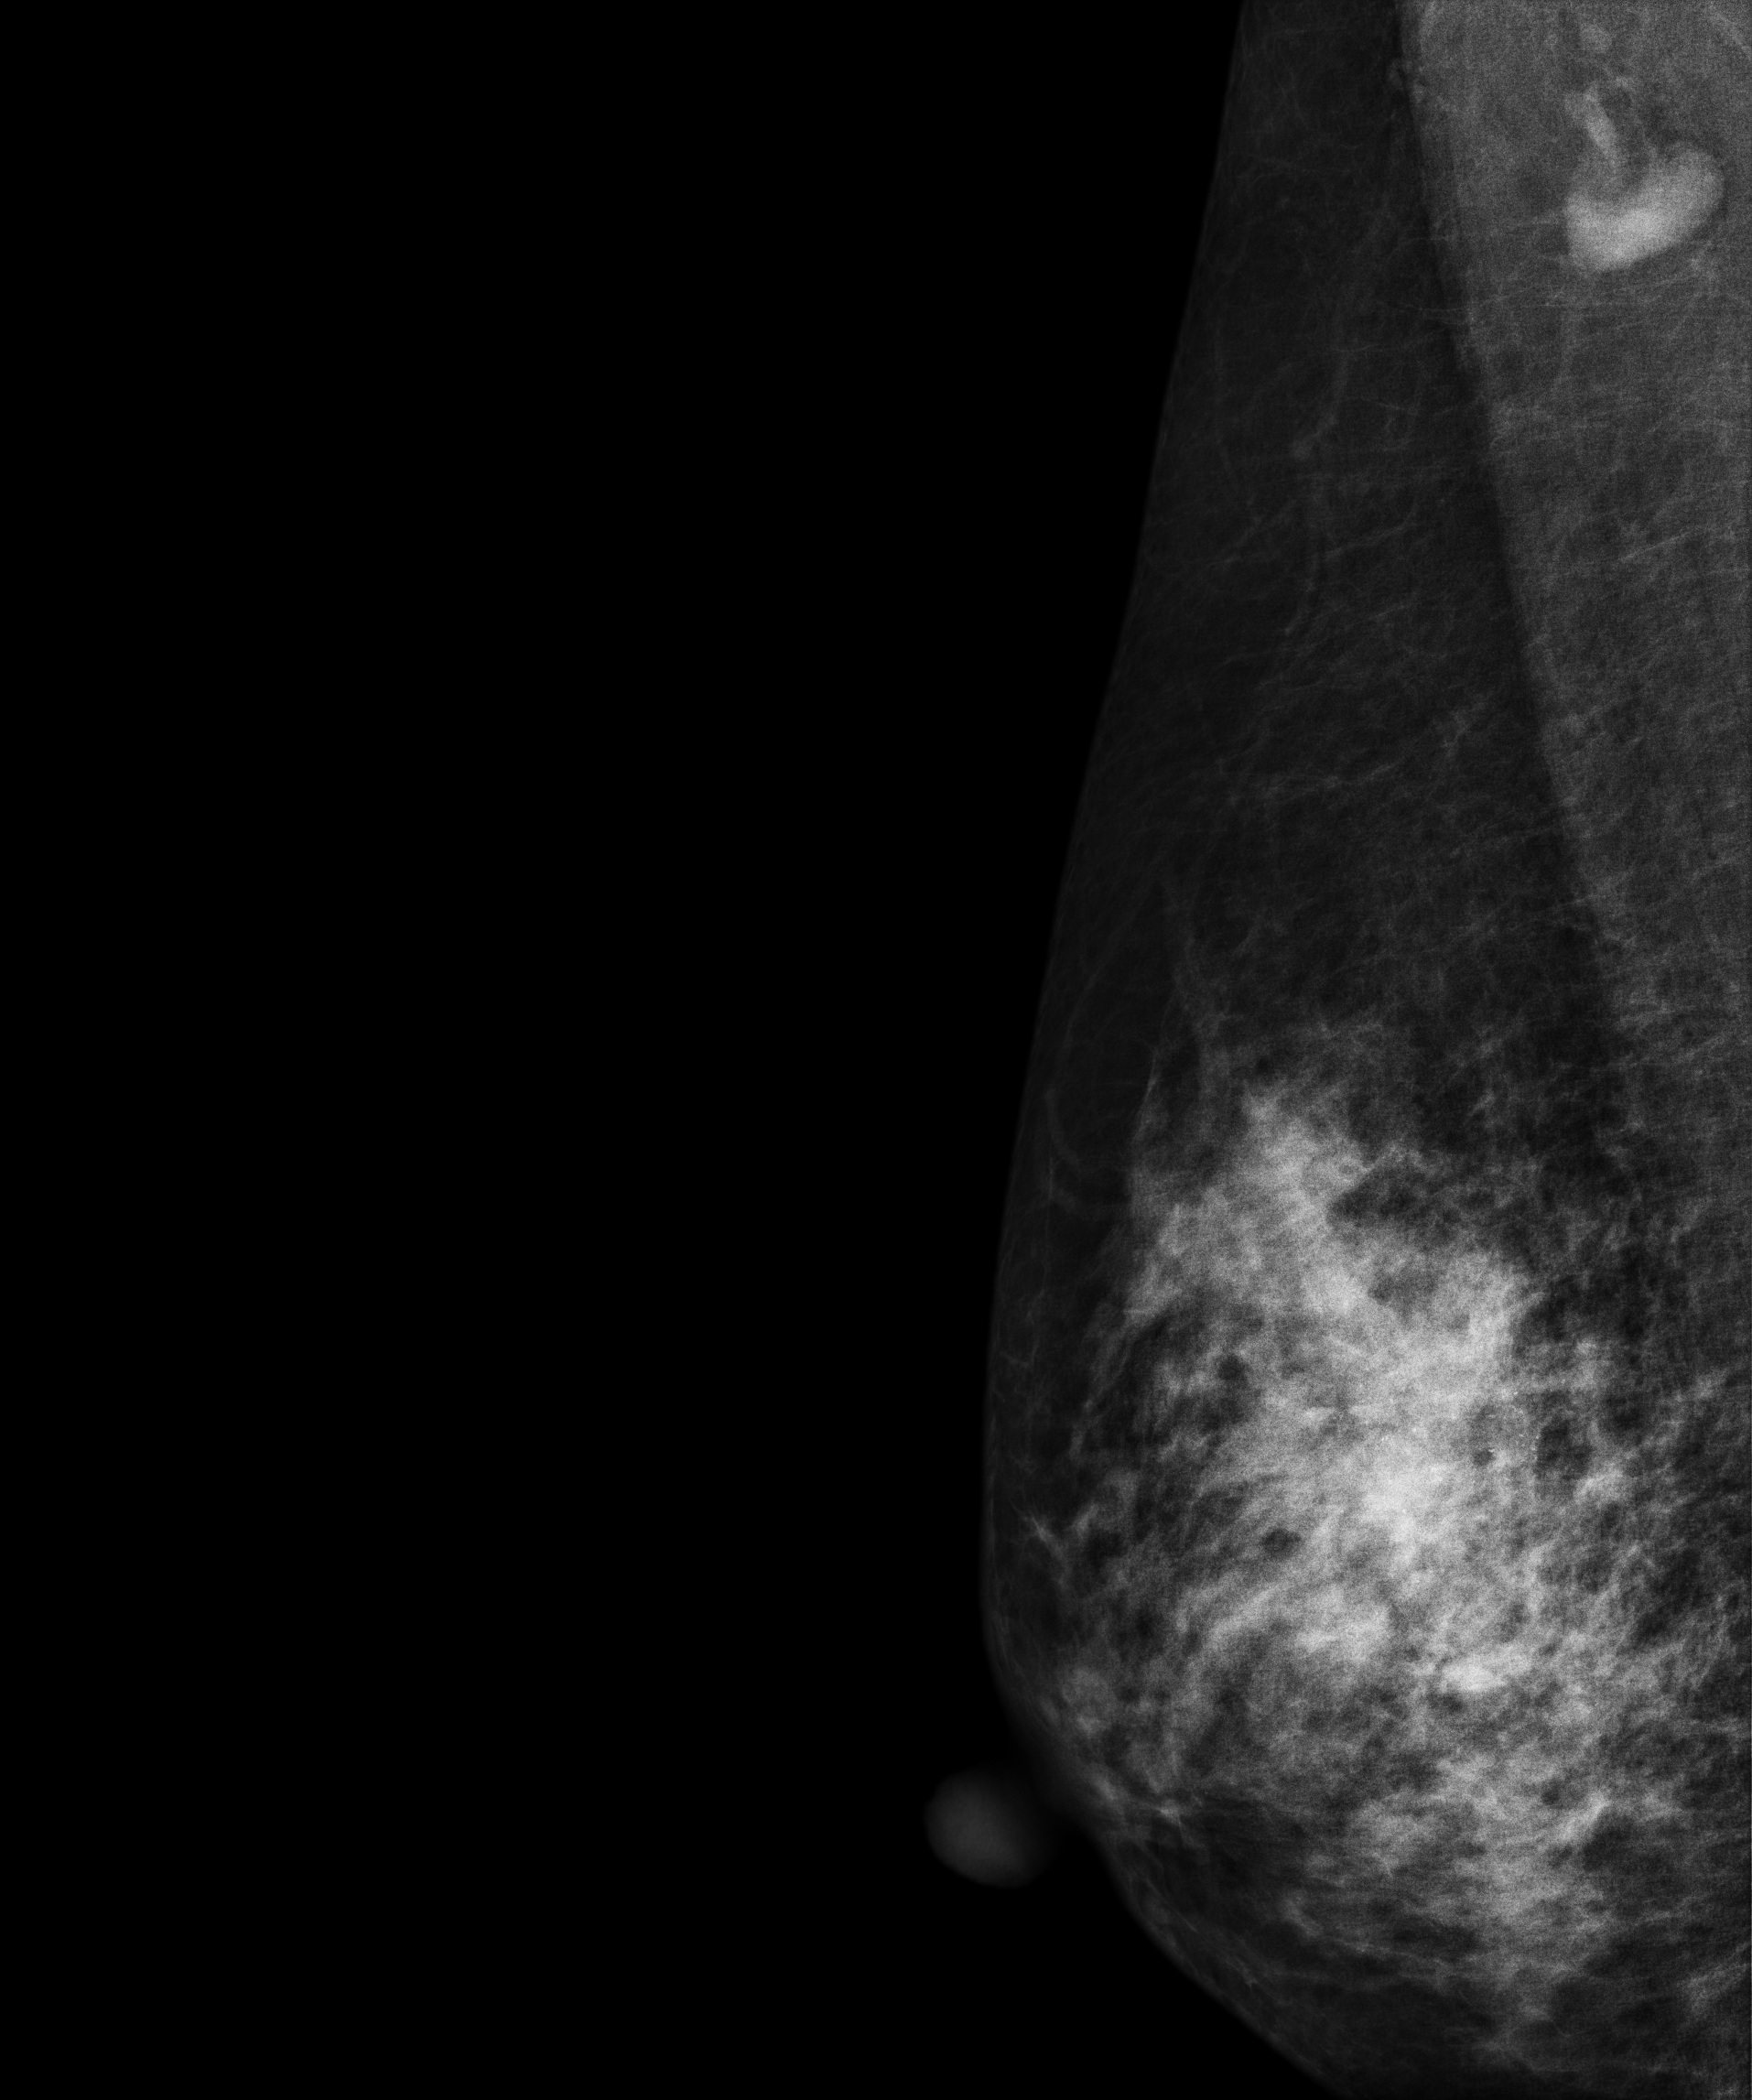
Mammogram — right MLO. Patient age 46.
This breast has calcifications, histologically confirmed malignant.